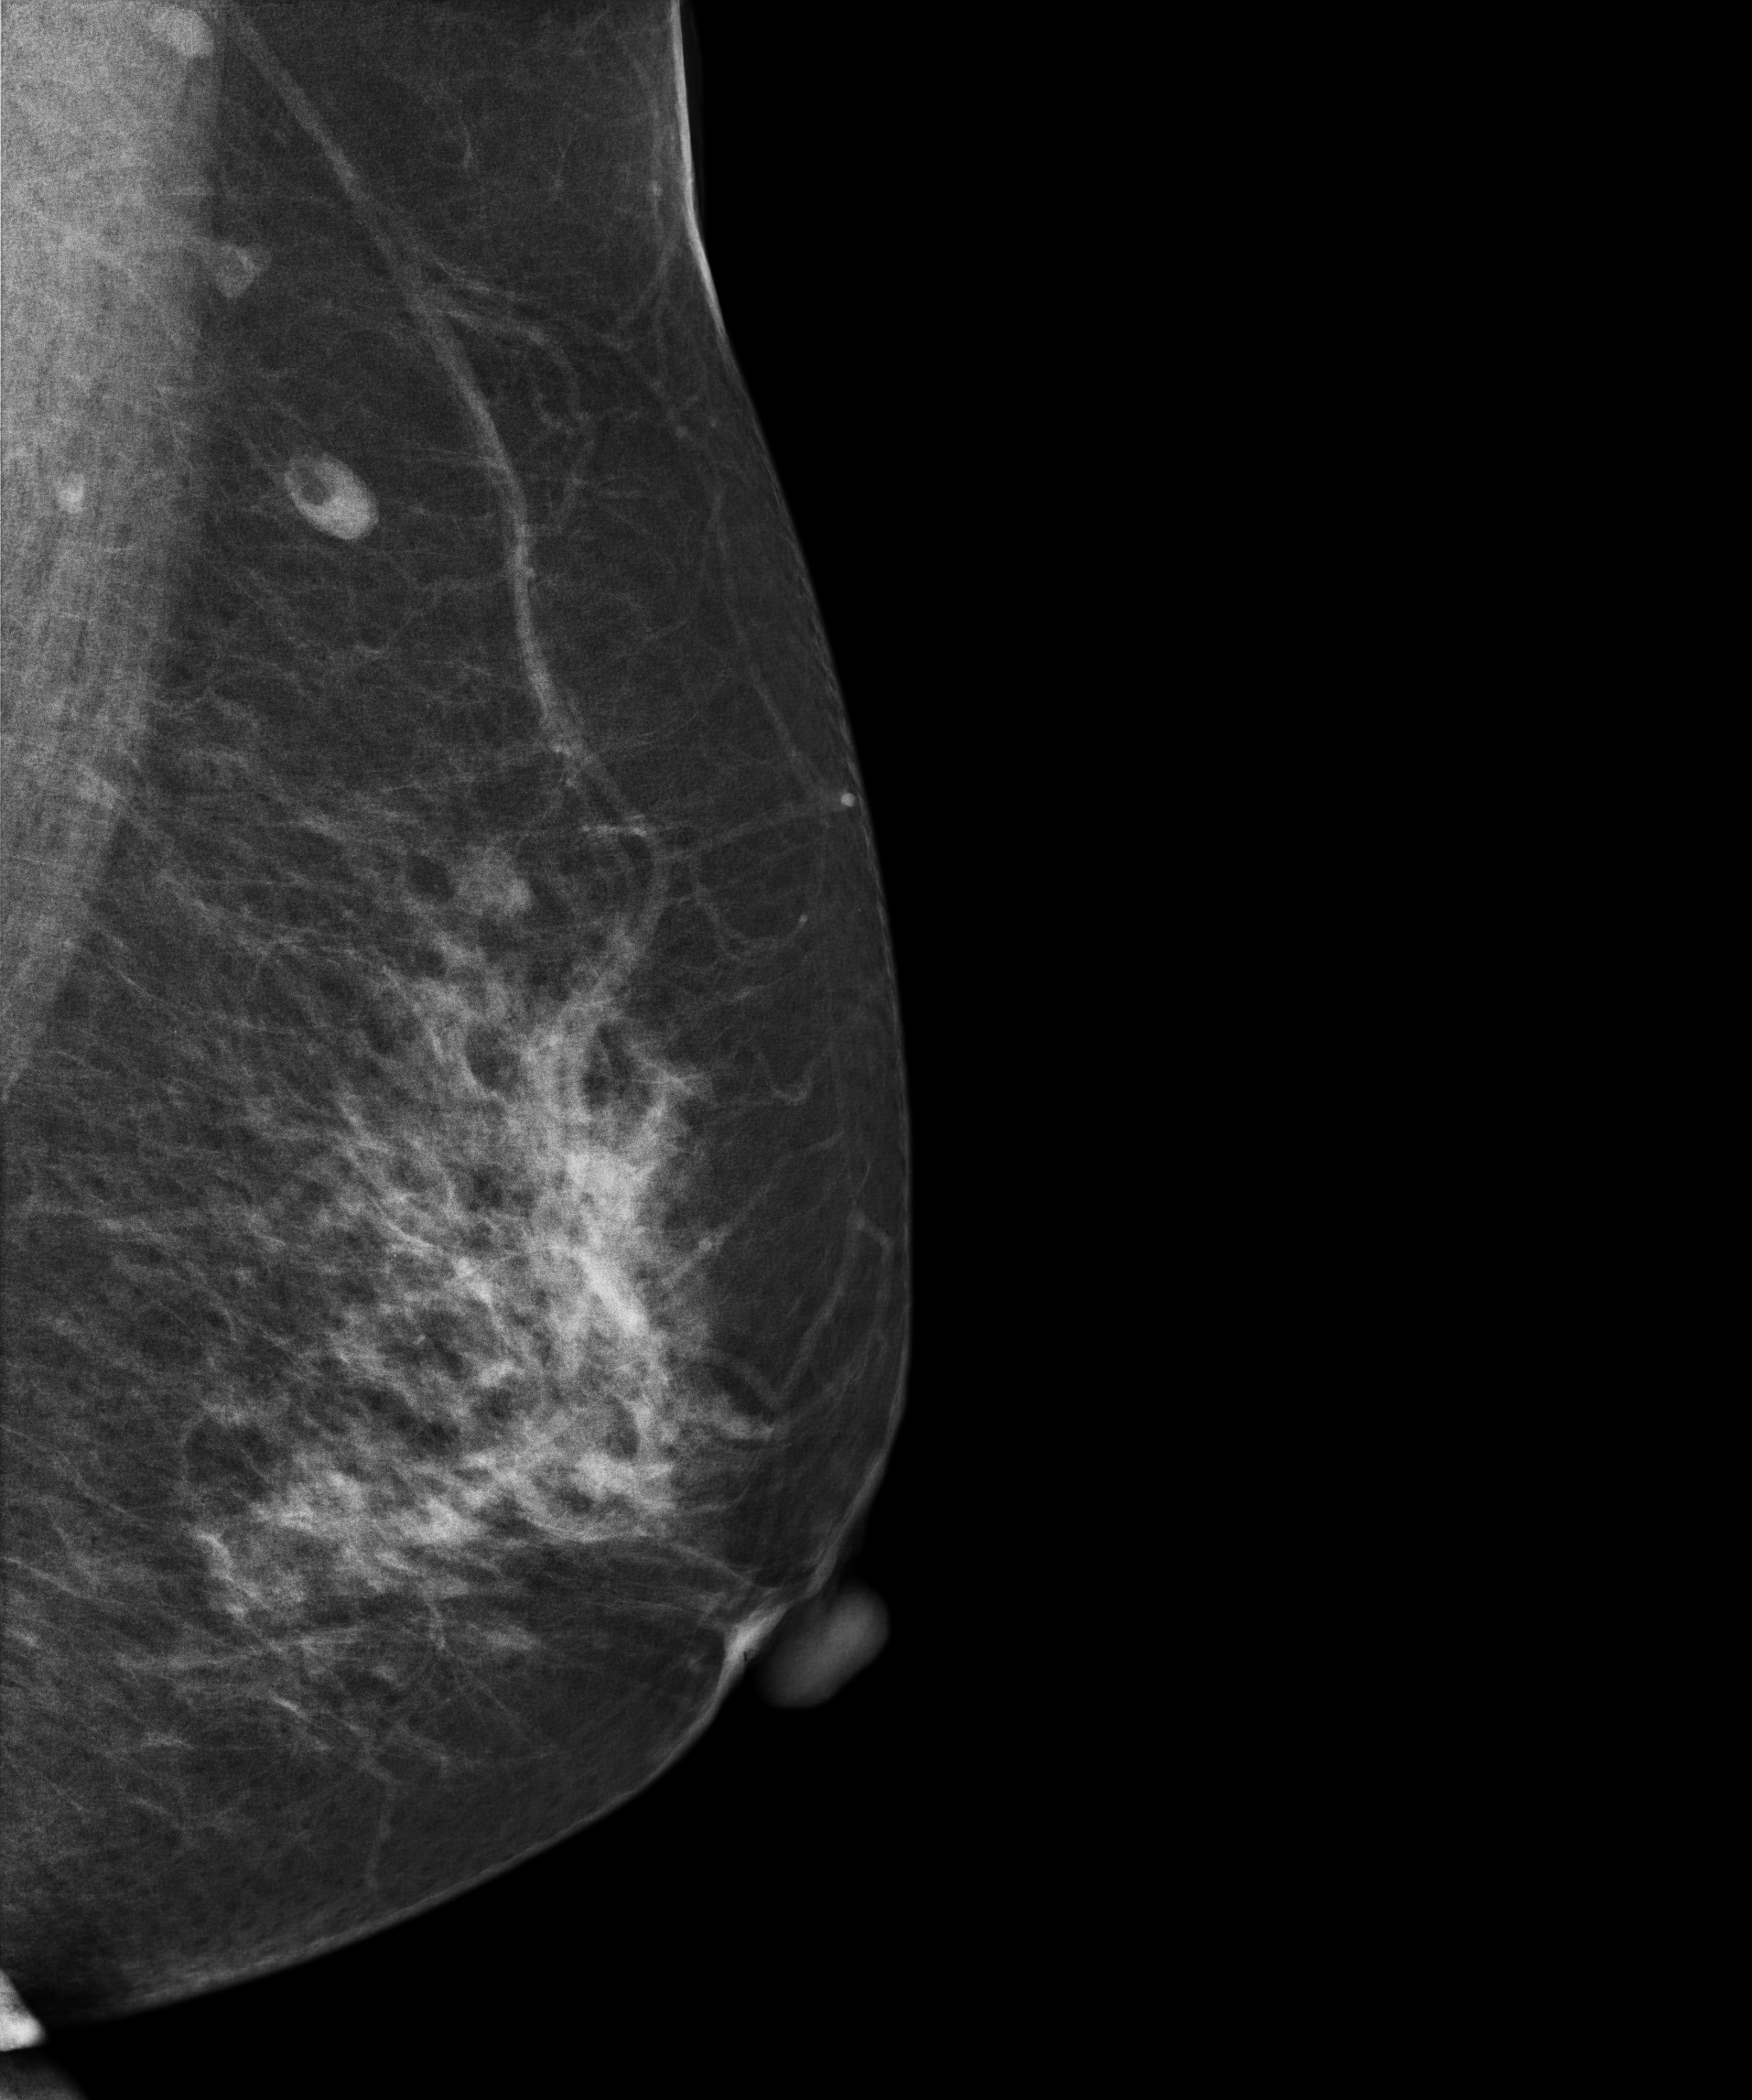
Digital mammography. Left breast, MLO projection. 51-year-old patient.
Contralateral breast — no documented abnormality on this side.